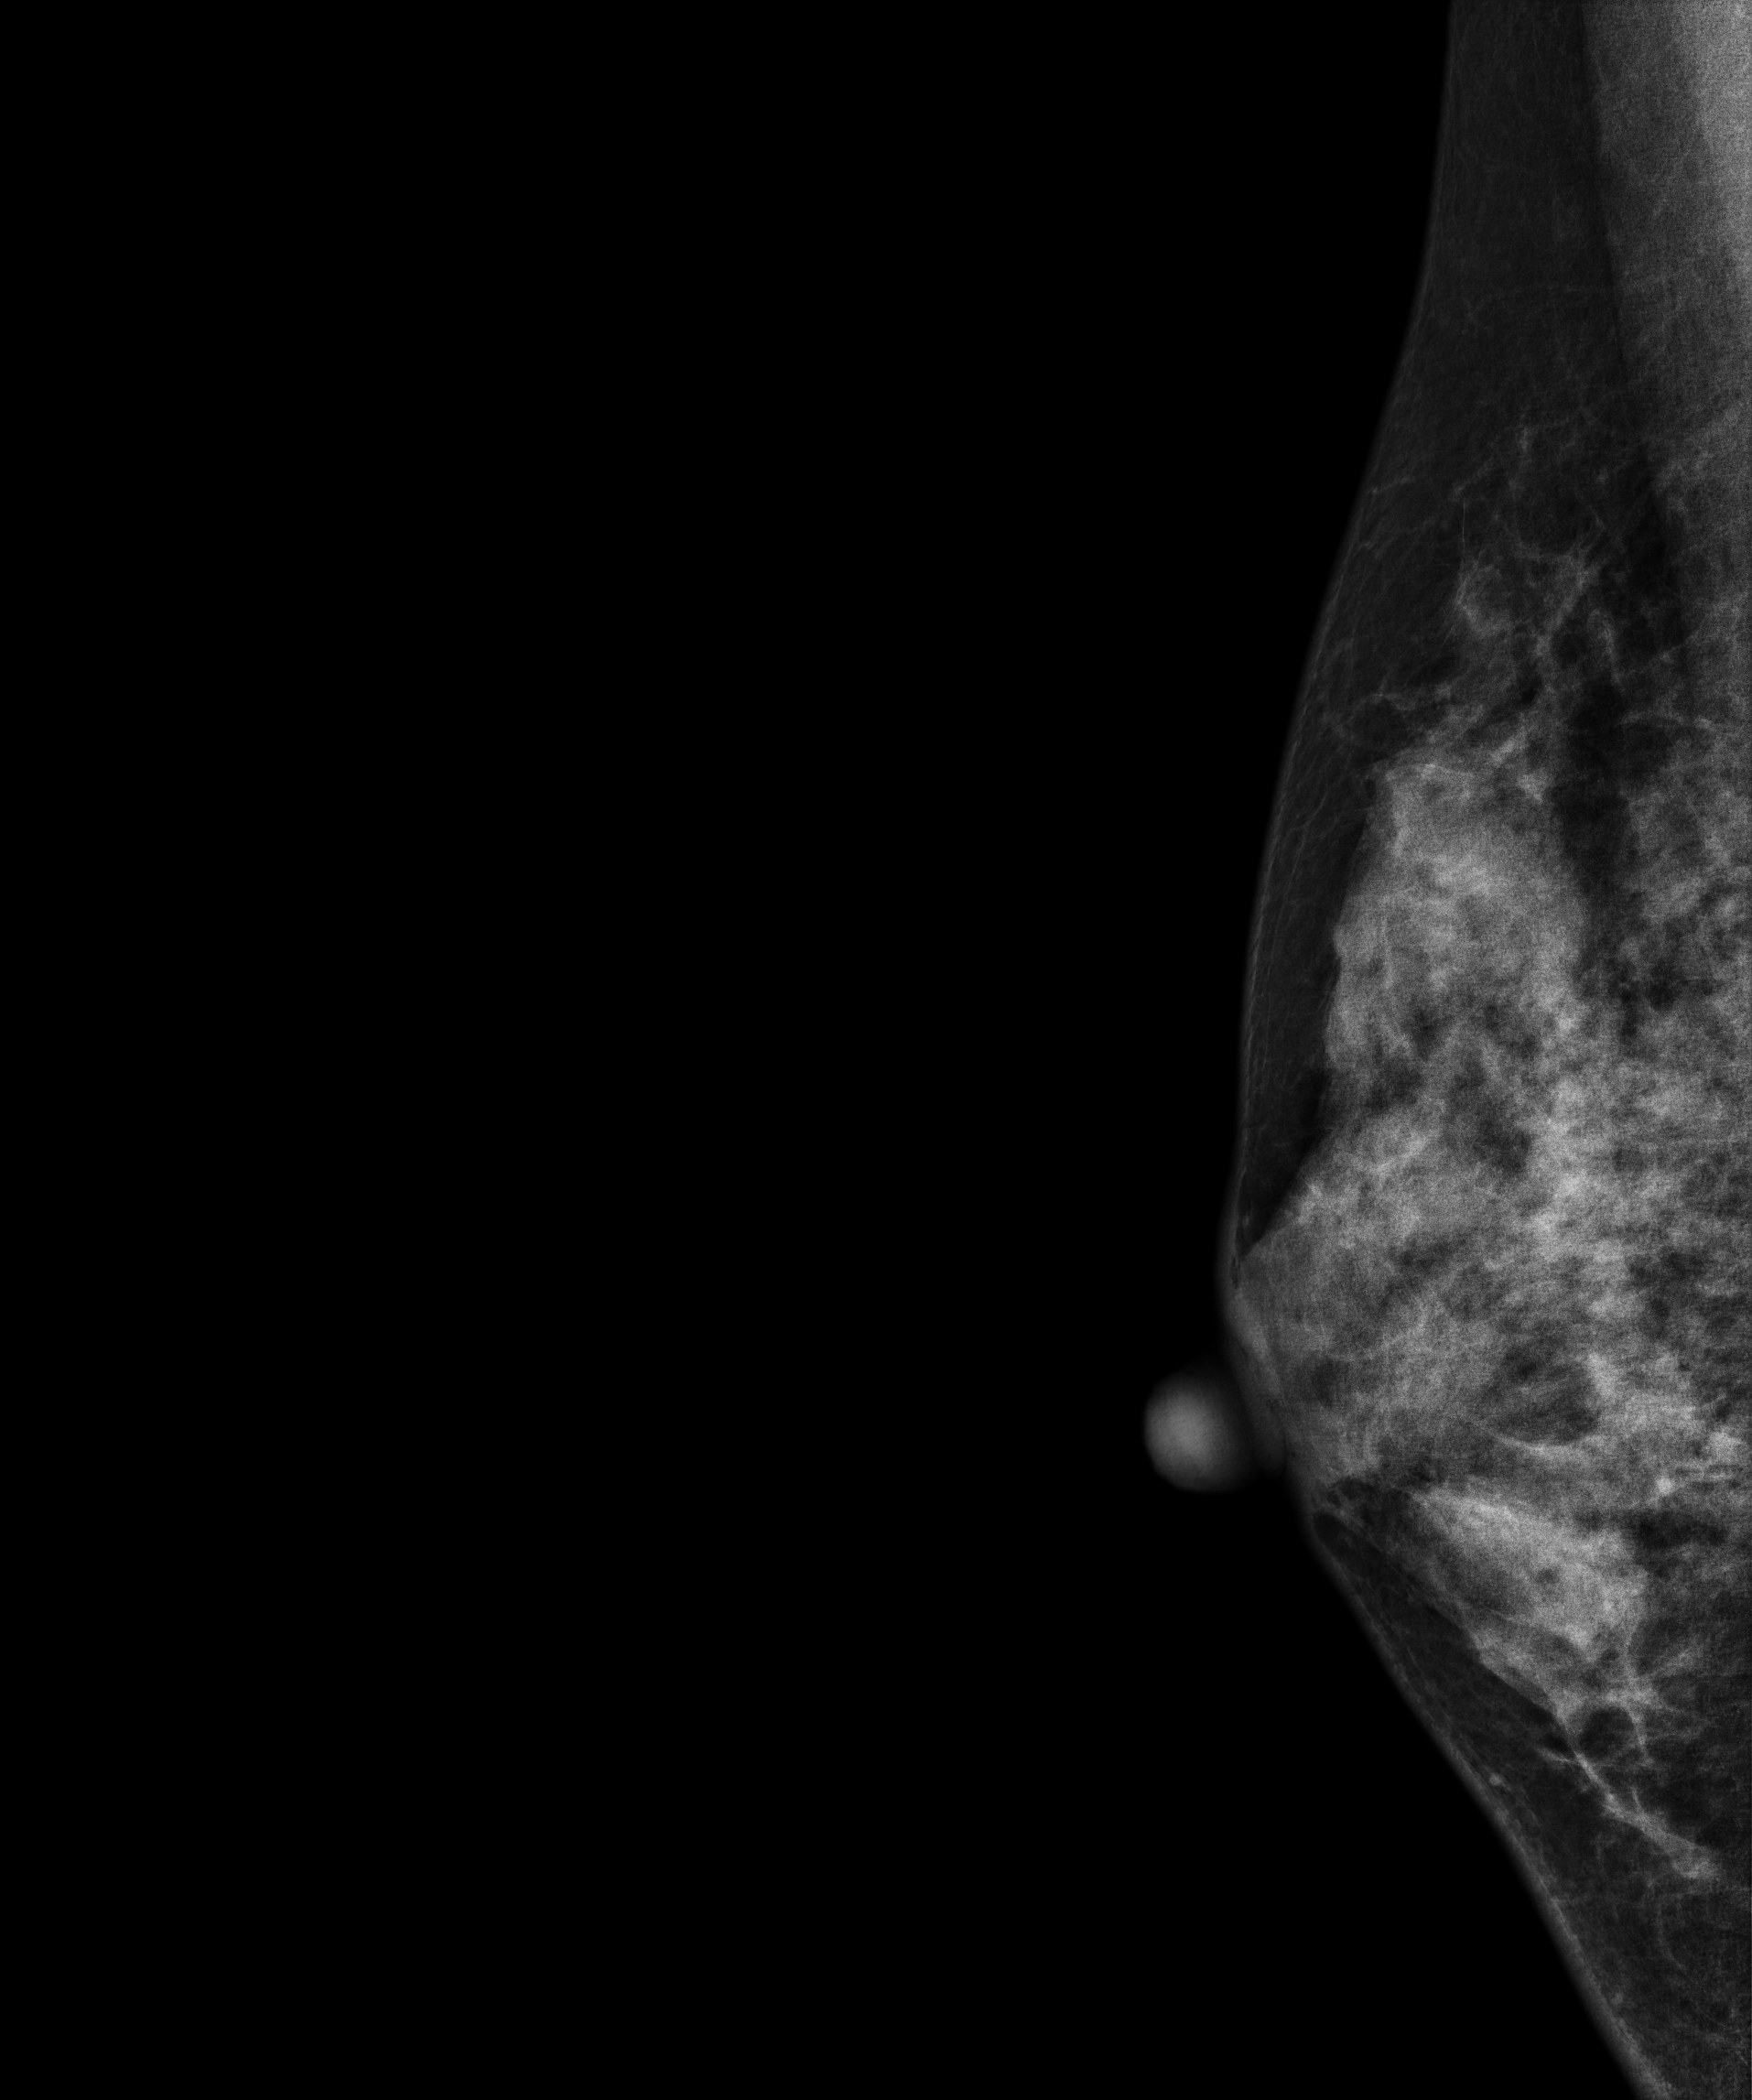
Mammogram — right medio-lateral oblique. 45 y/o patient.
Contralateral breast — no documented abnormality on this side.